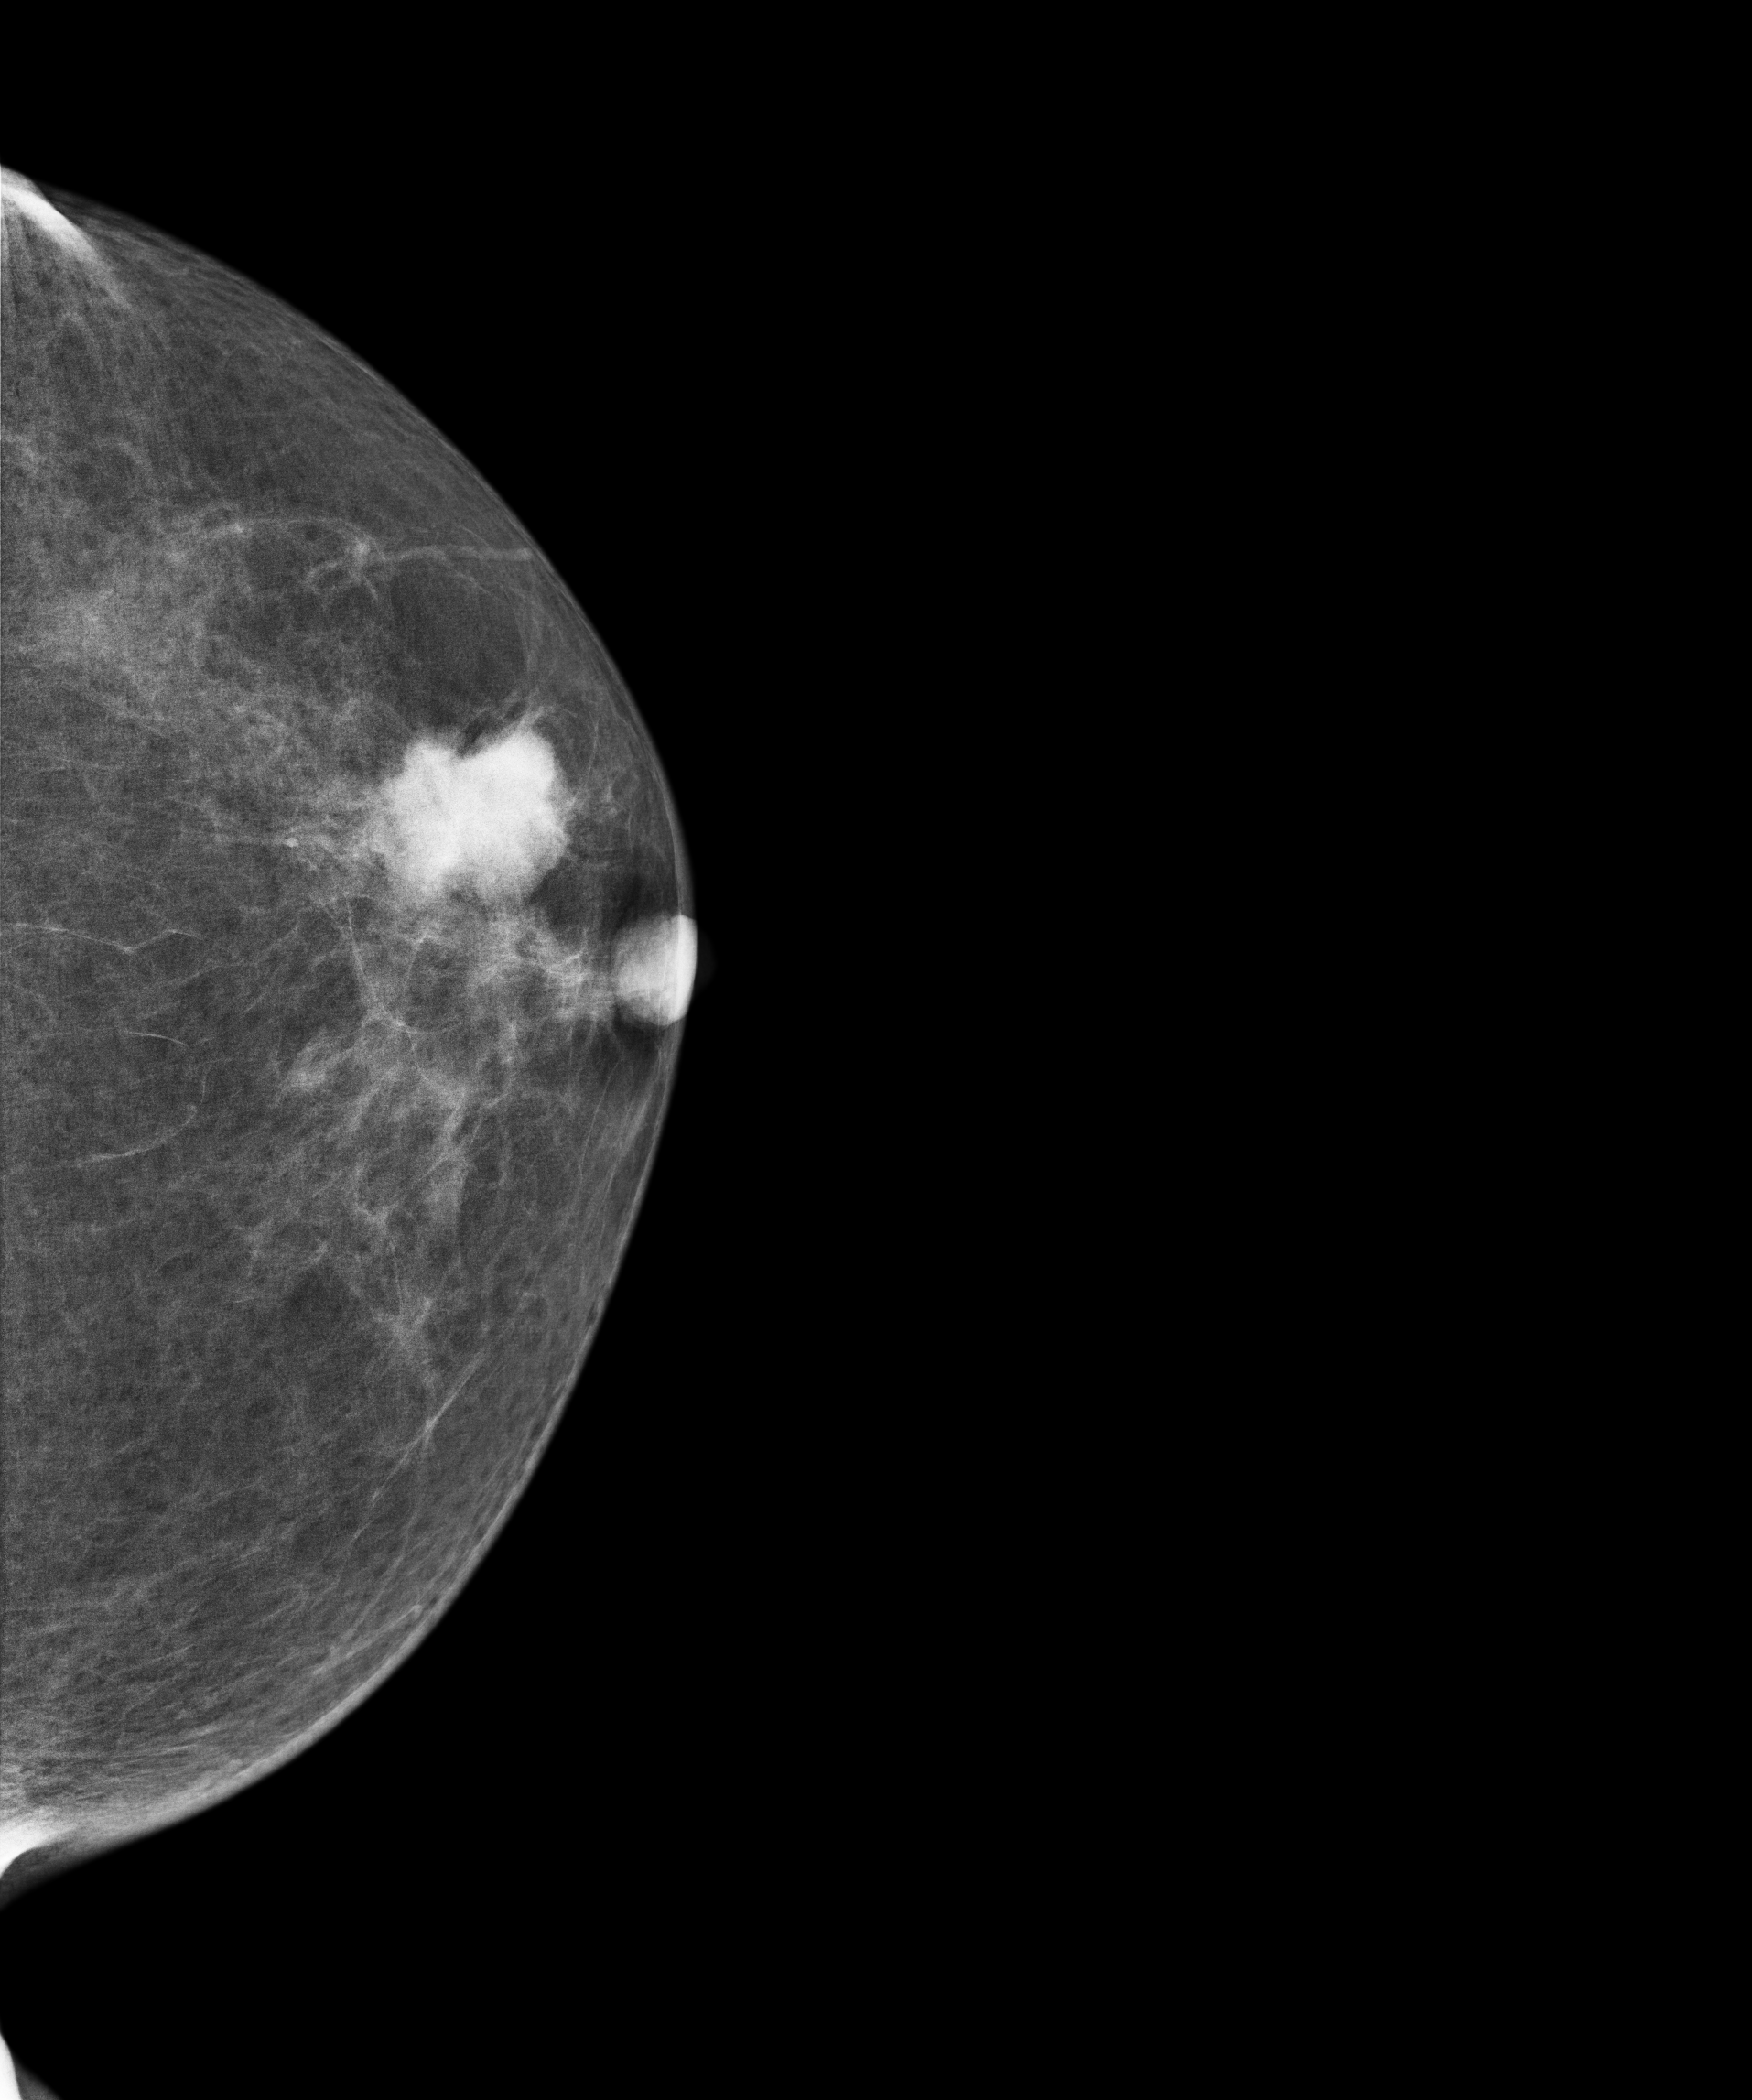
Left-breast mammogram, CC. 64 y/o patient.
This breast has a mass, histologically confirmed malignant.